Mammogram — left MLO. 40 y/o patient.
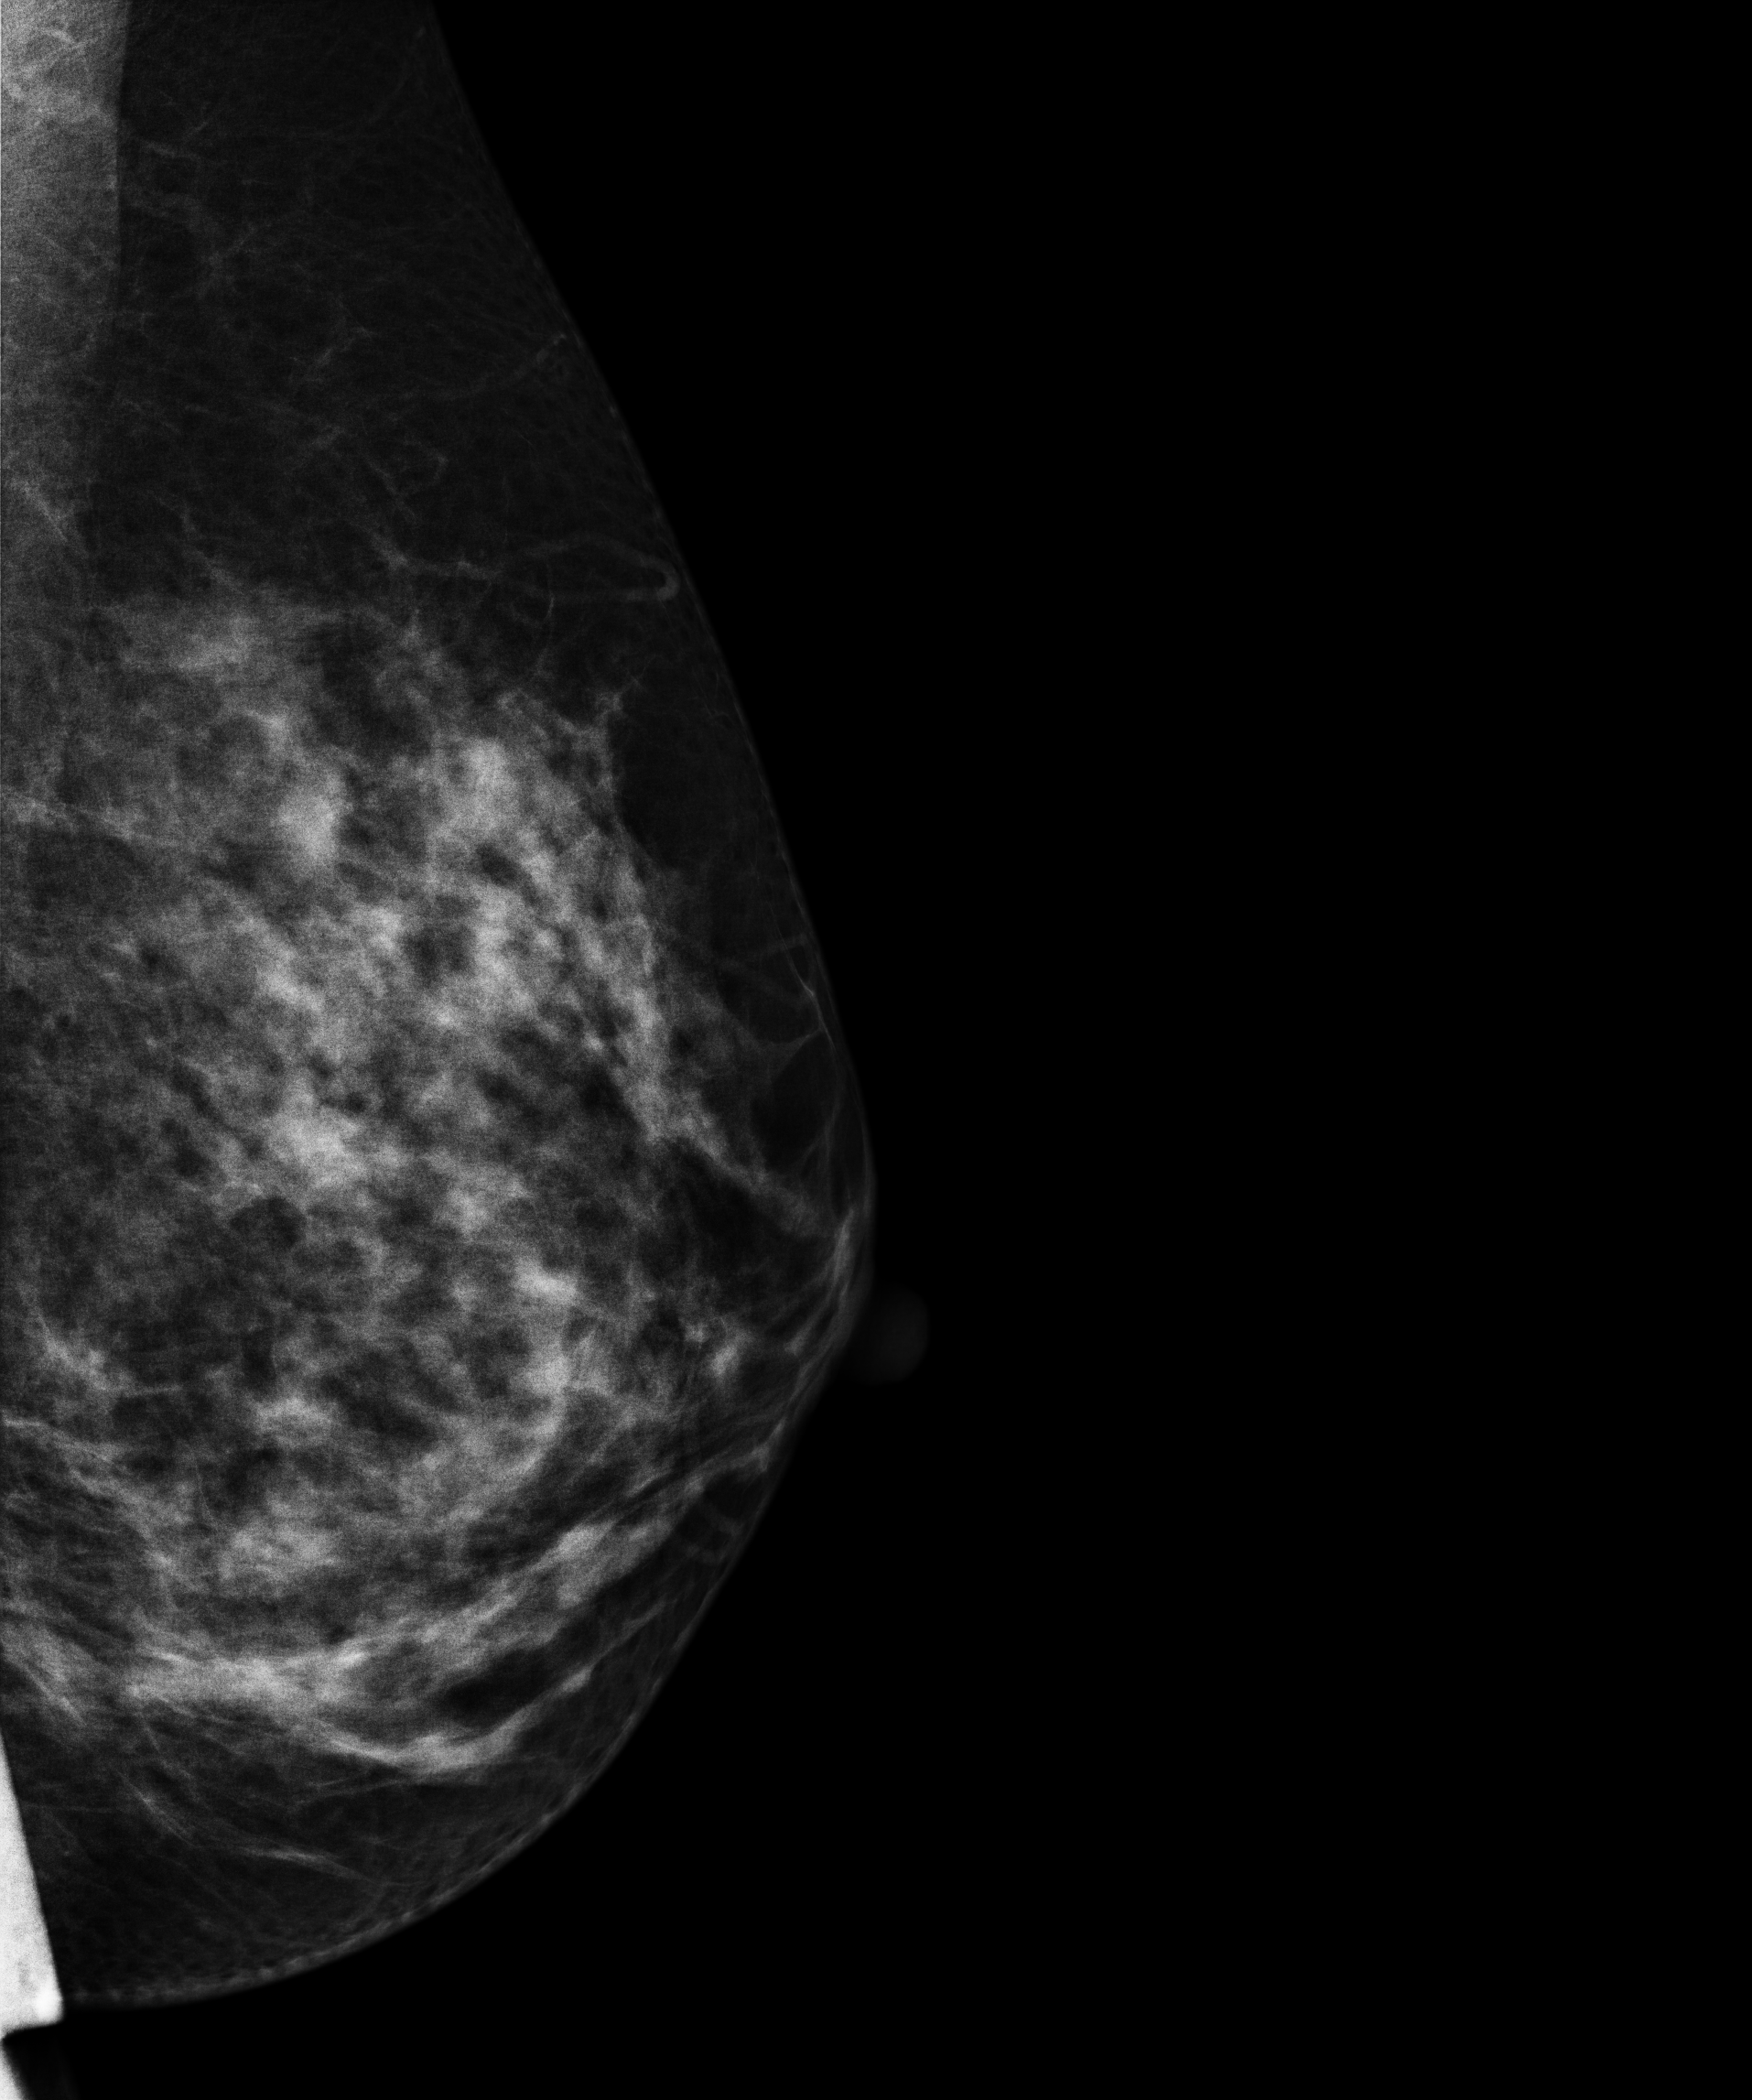
Contralateral breast — no documented abnormality on this side.